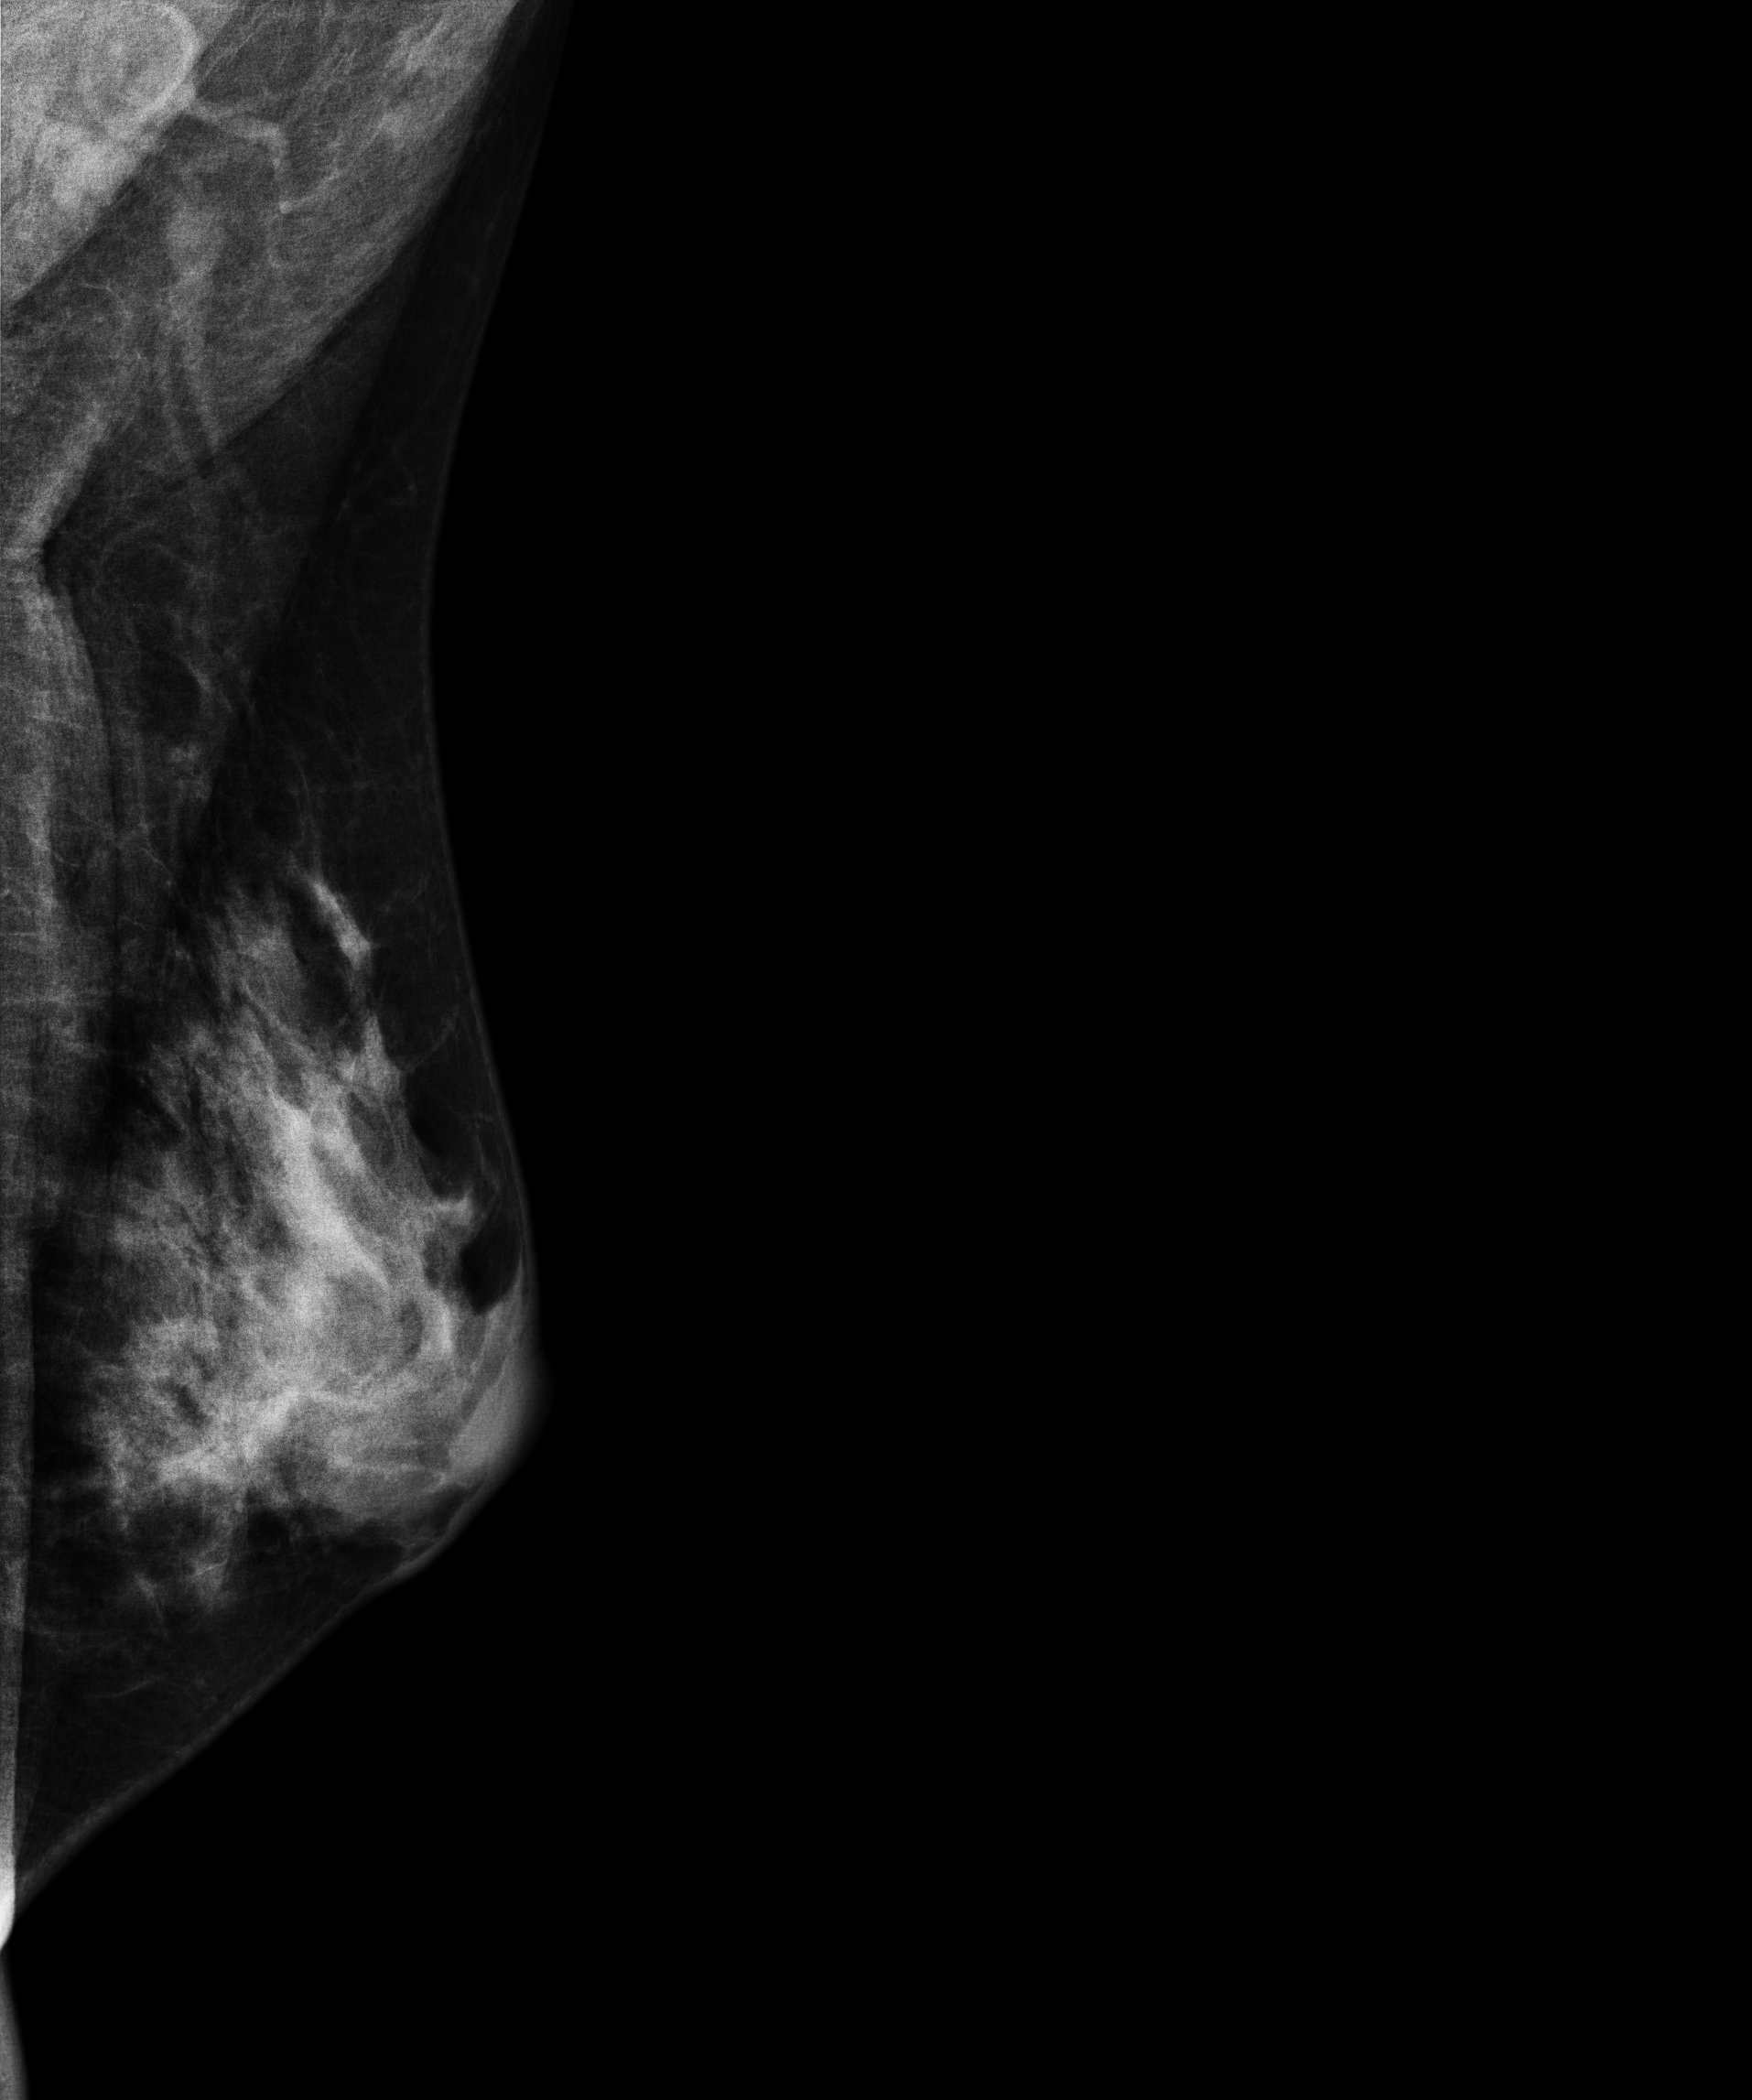
Left-breast mammogram, medio-lateral oblique. 43-year-old patient.
This breast has a mass, biopsy-confirmed malignant. Molecular subtype: luminal B.